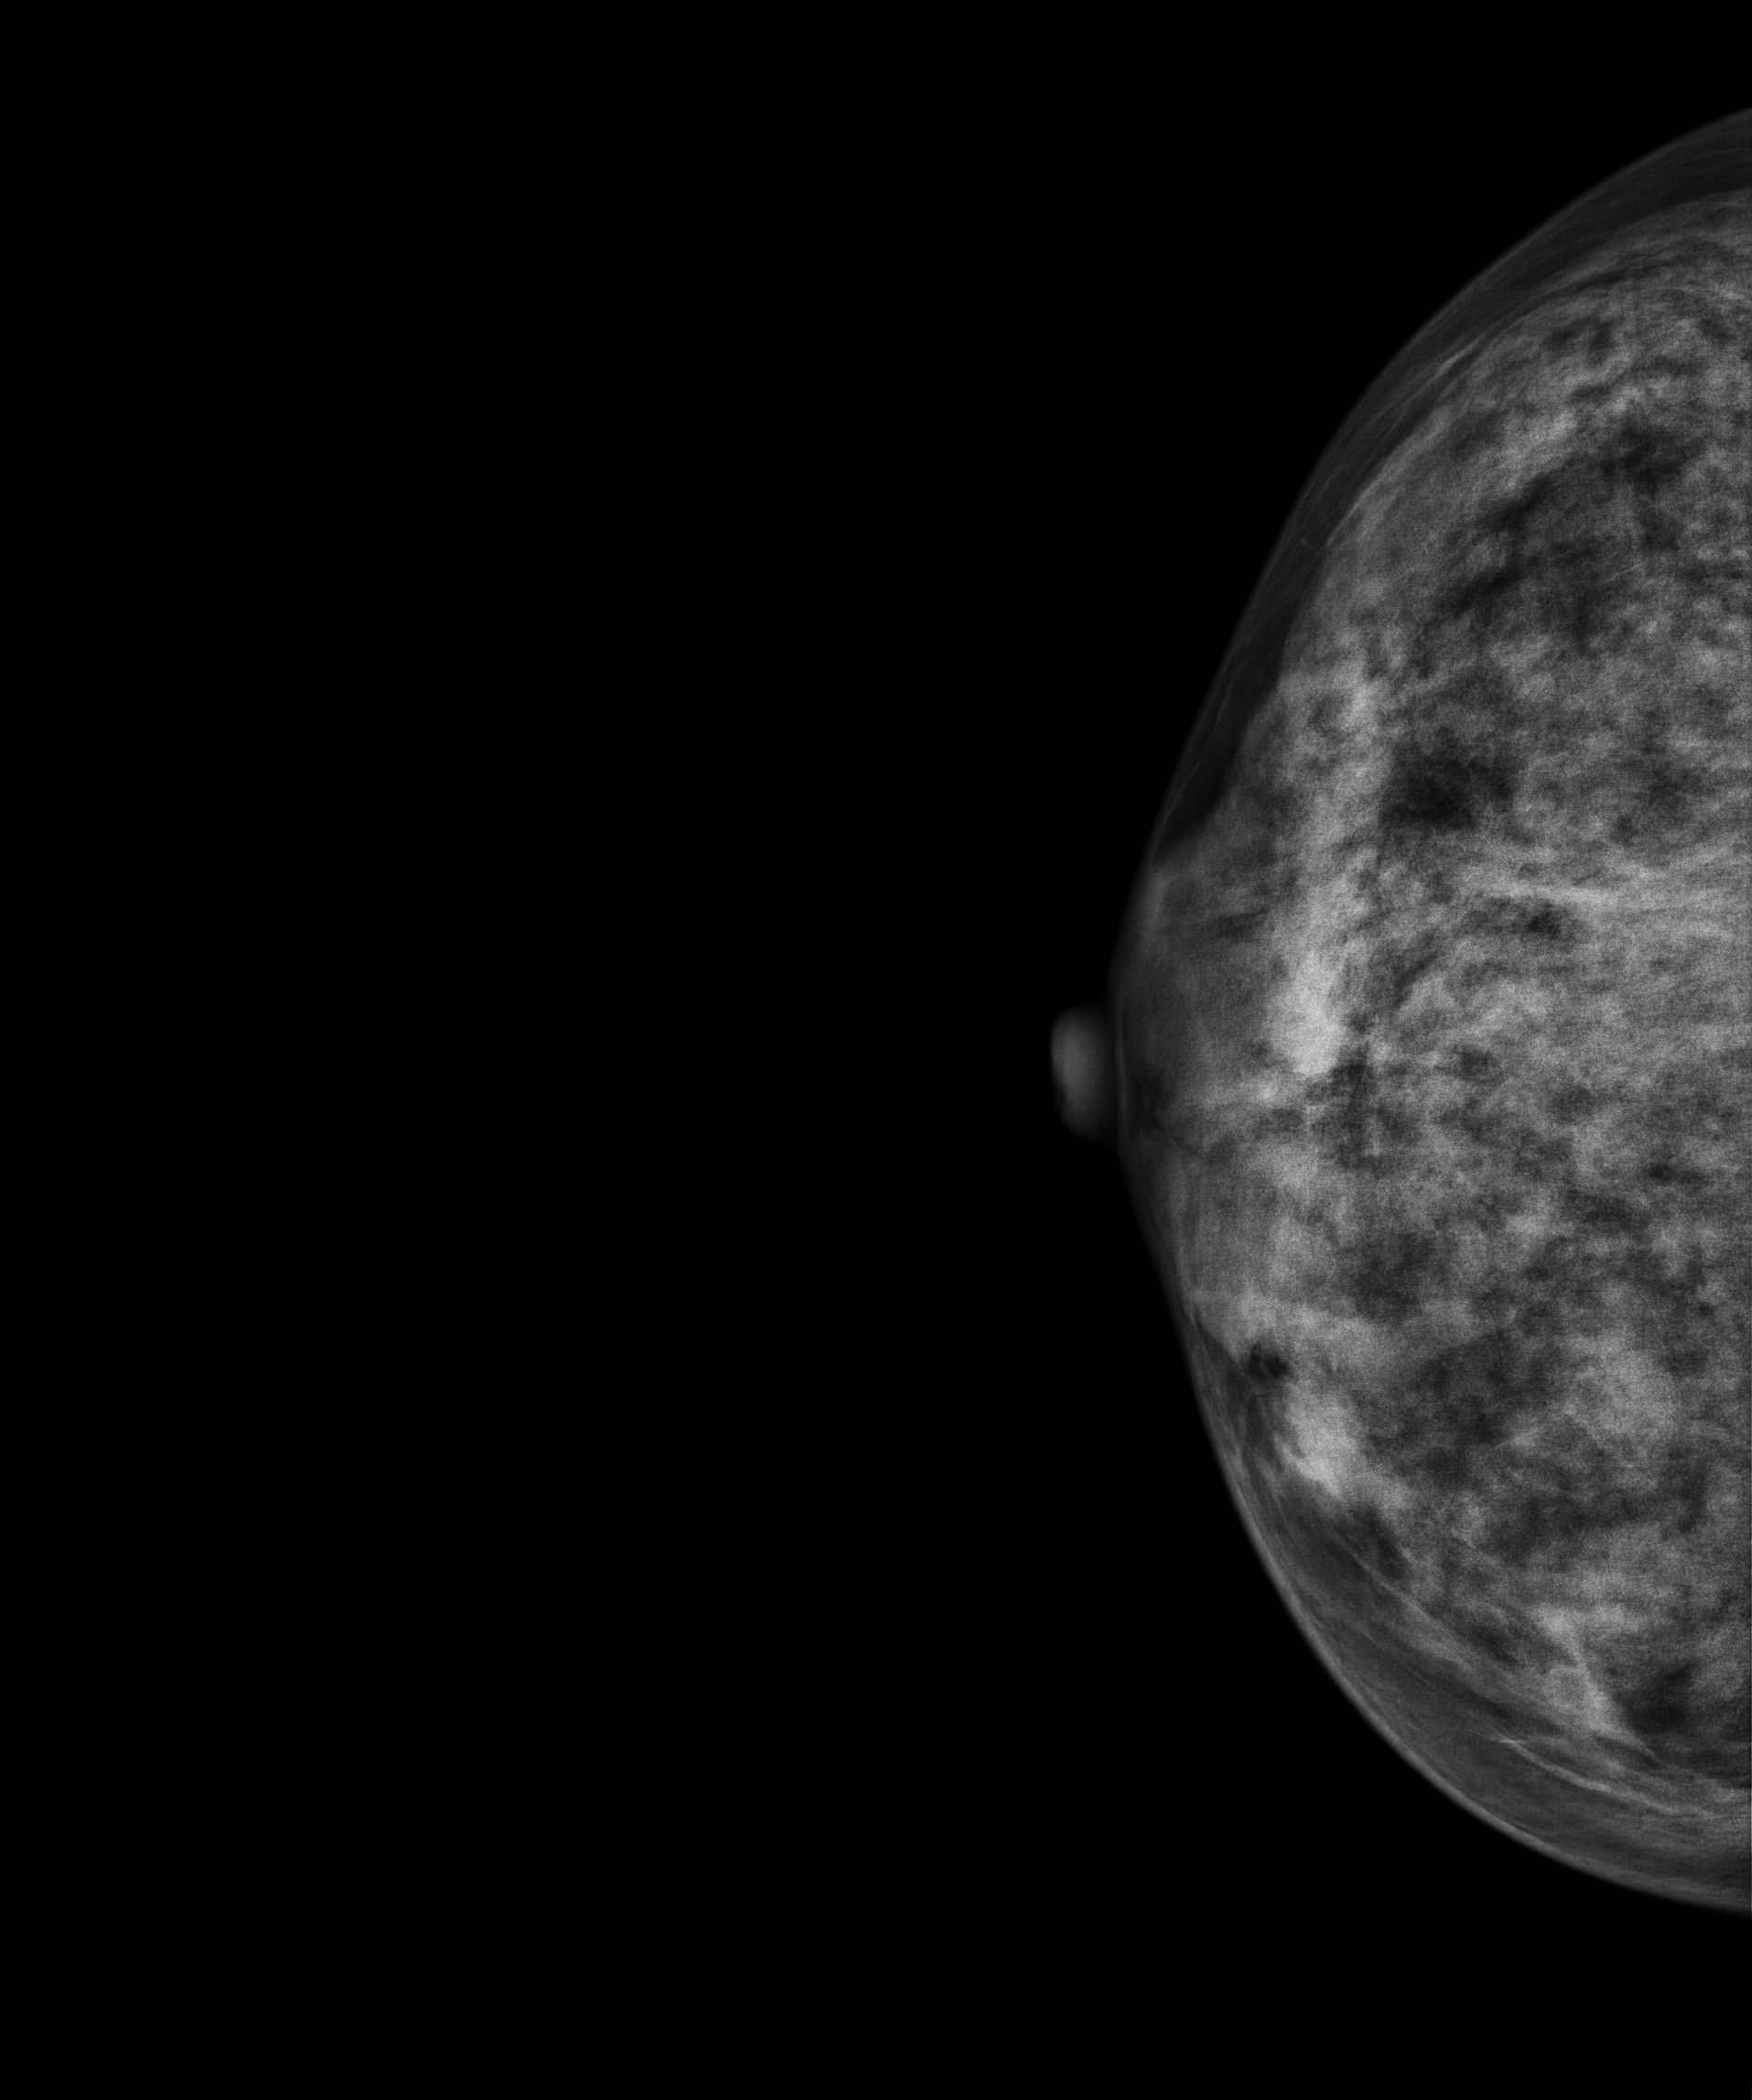
Cranio-caudal mammogram of the right breast. 45-year-old patient.
Contralateral breast — no documented abnormality on this side.